Digital mammography. Right breast, cranio-caudal projection. 55-year-old patient.
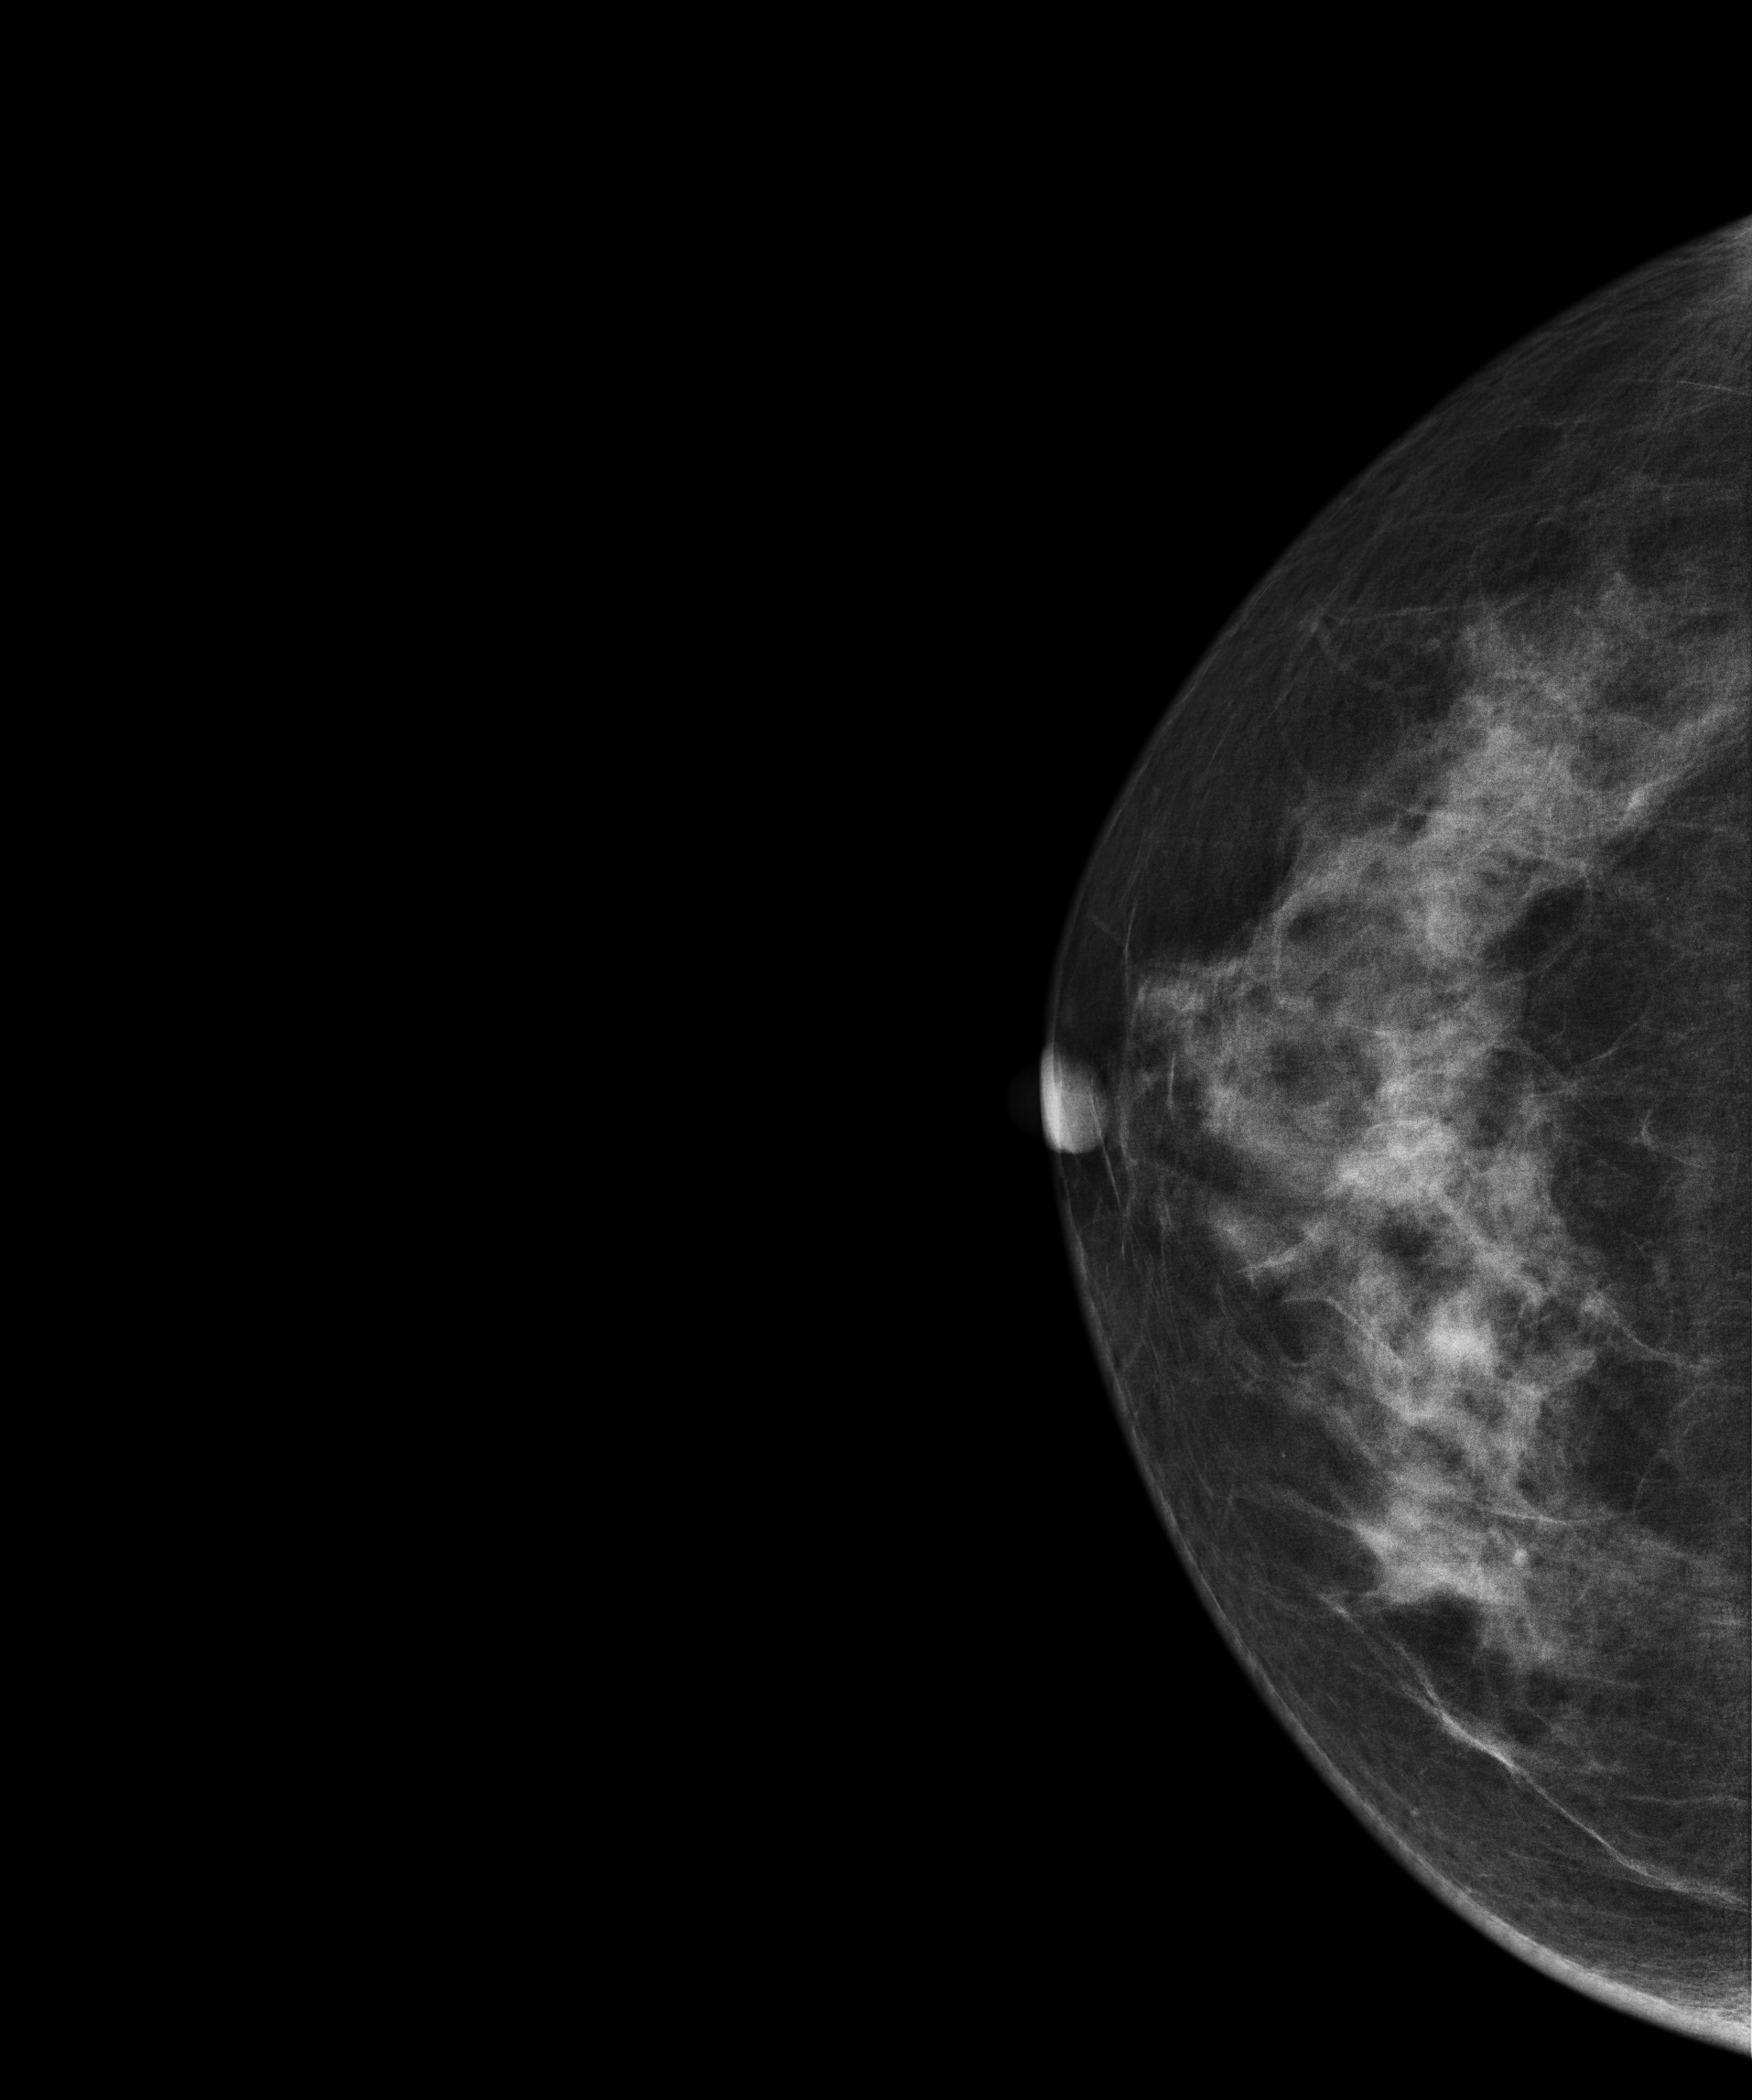
Contralateral breast — no documented abnormality on this side.